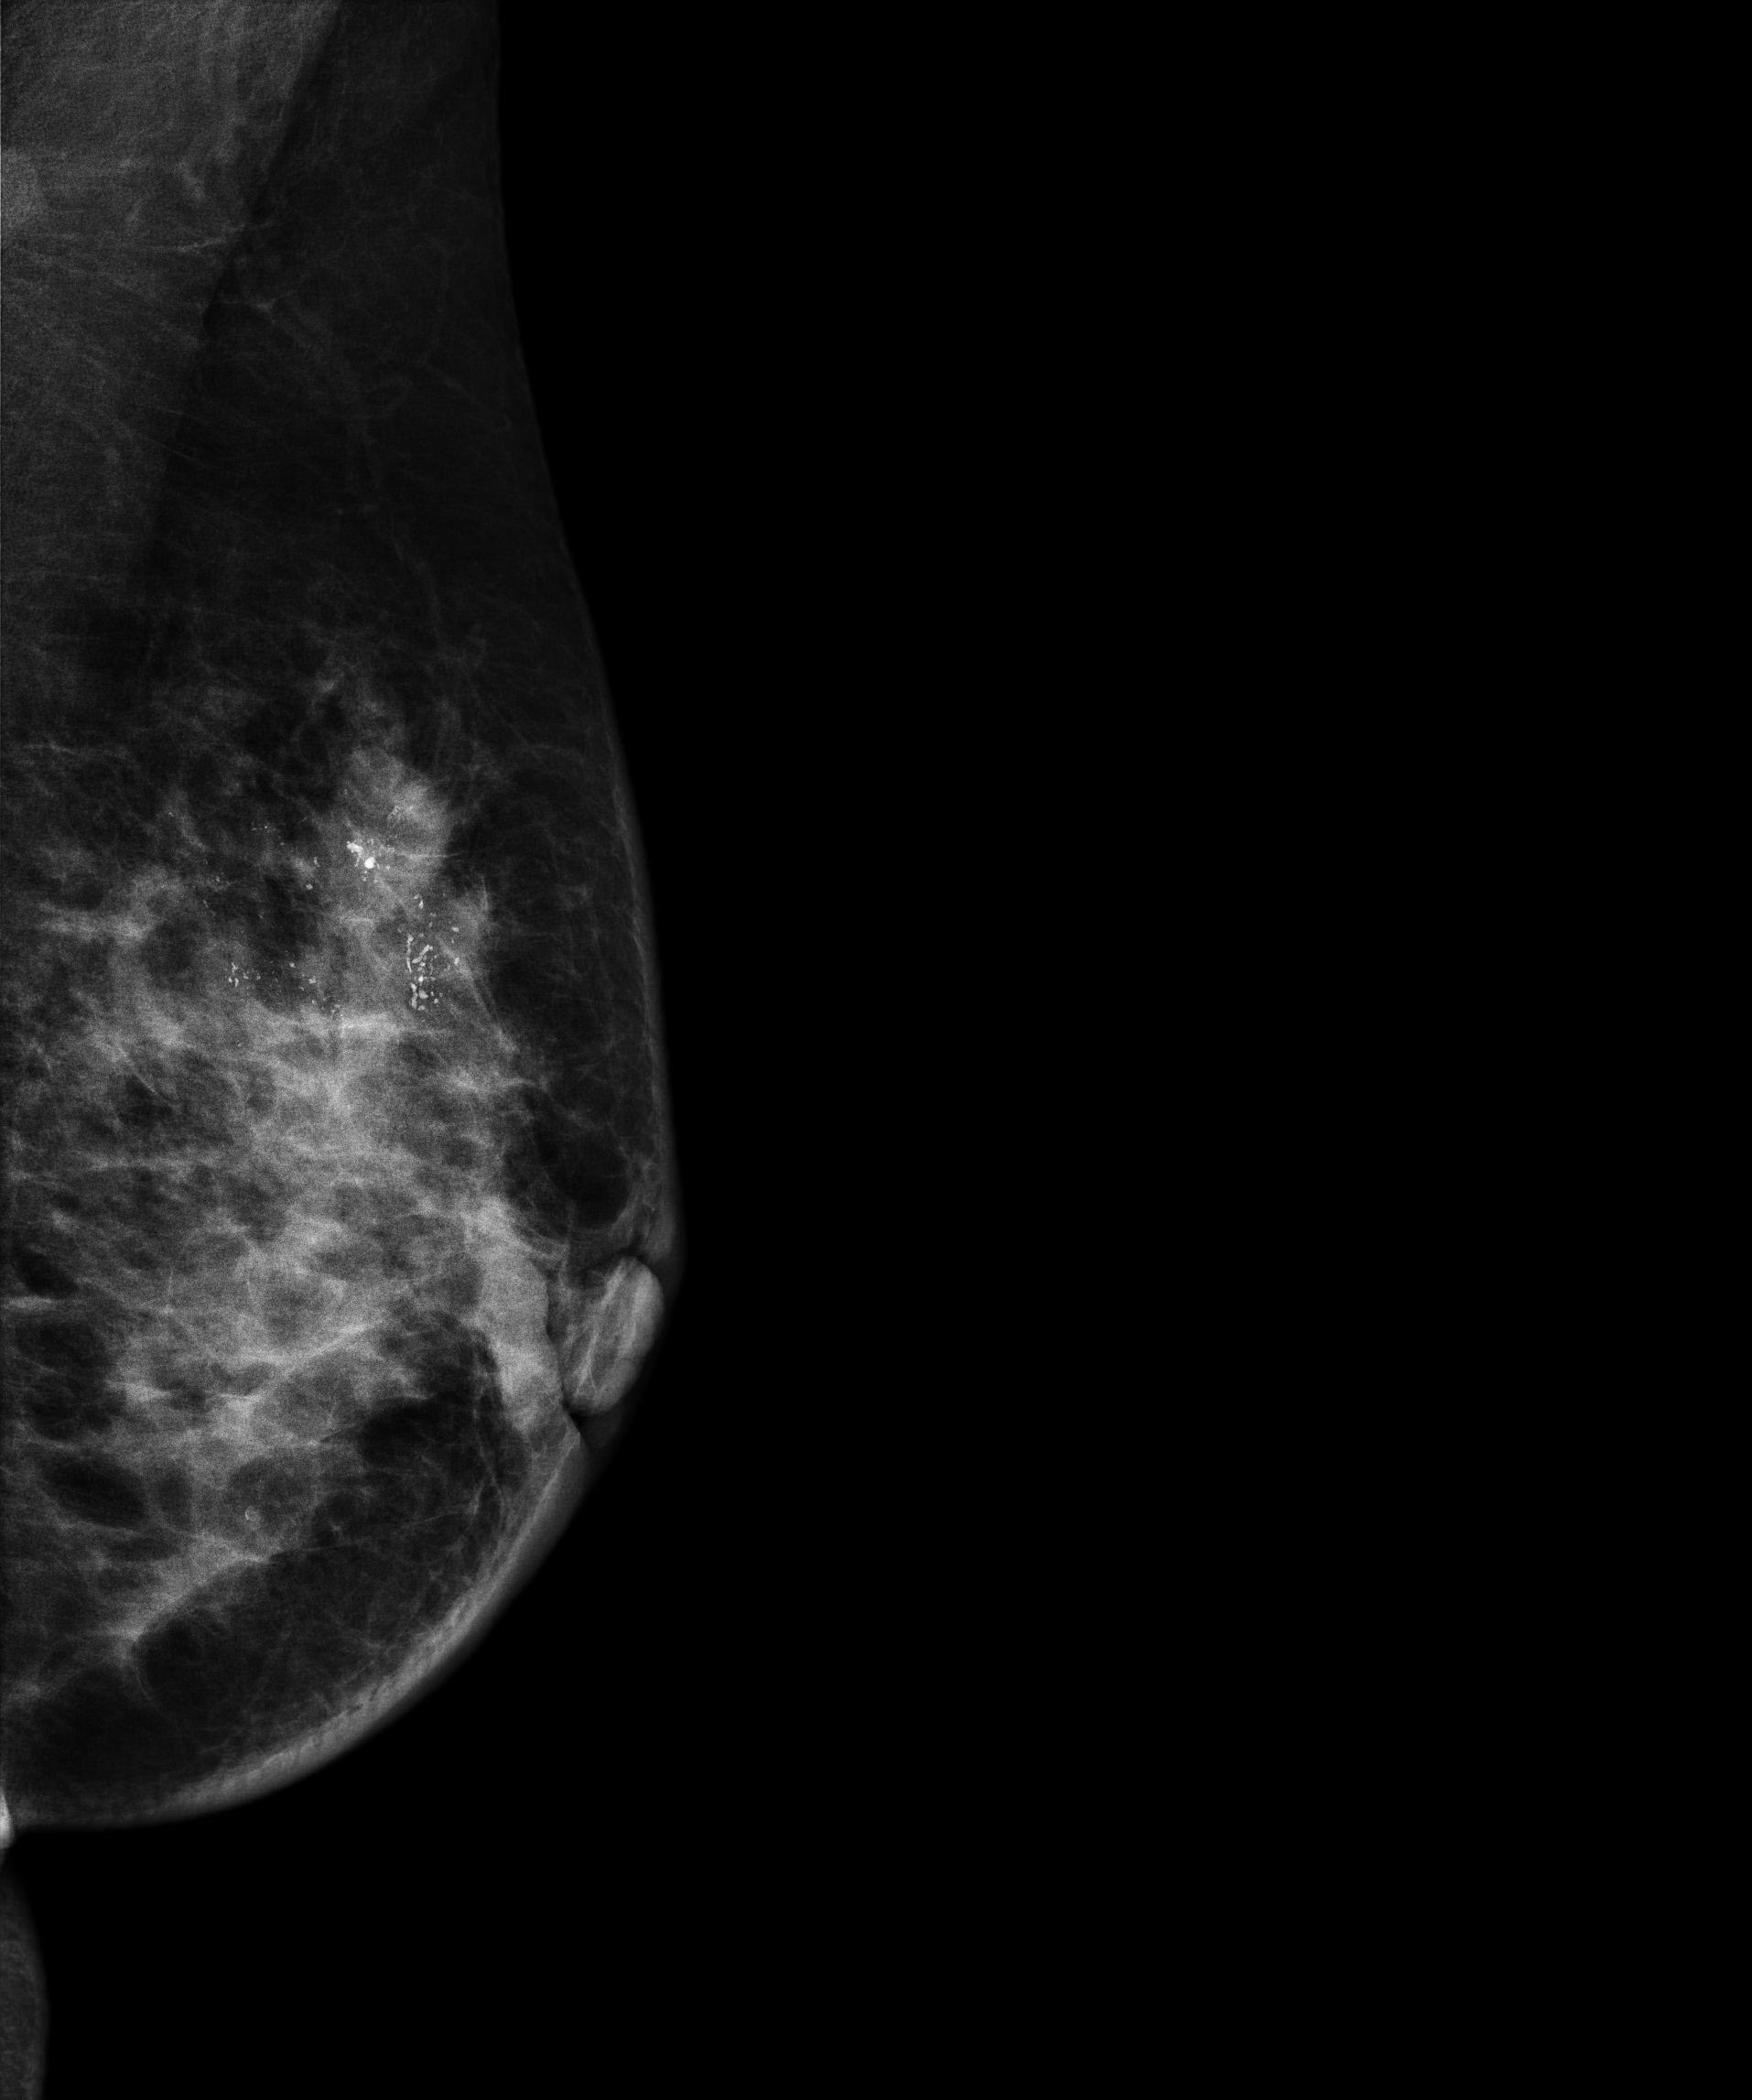
Mammogram, left breast, medio-lateral oblique view. 42 y/o patient.
This breast has calcifications, biopsy-proven malignant.